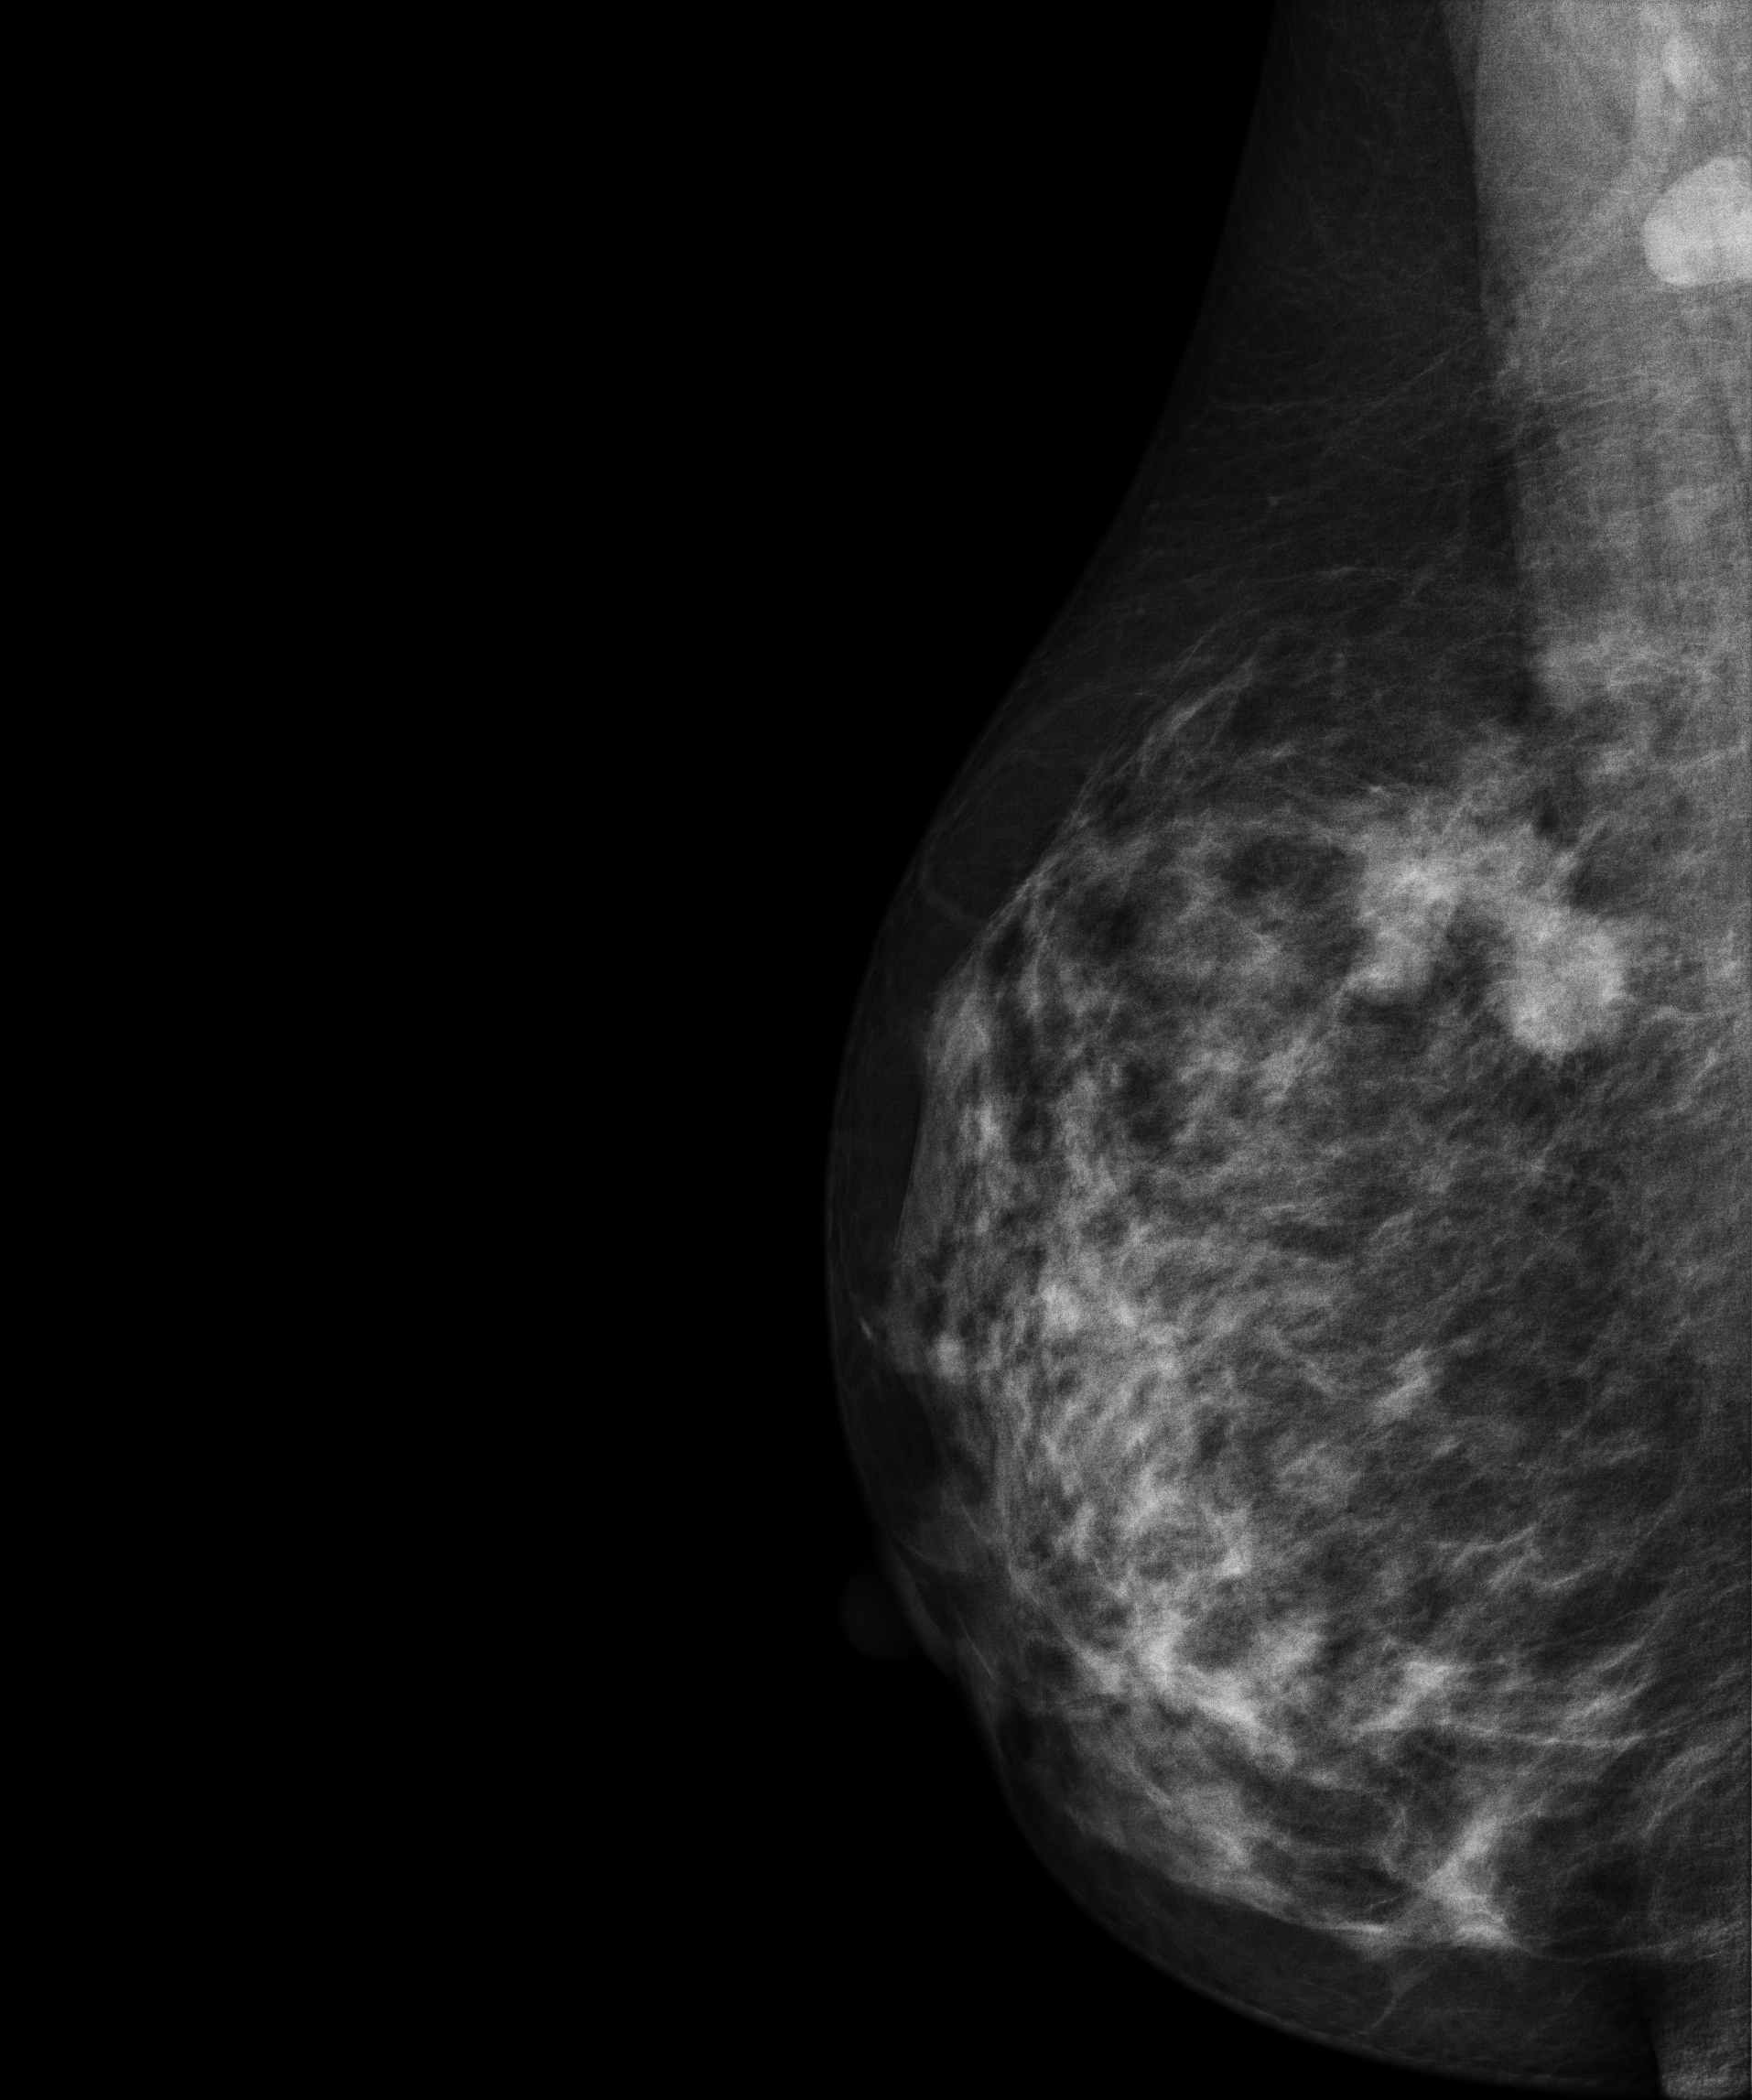
Mammogram — right medio-lateral oblique. 43-year-old patient.
This breast has a mass, biopsy-proven malignant. Molecular subtype: luminal B.